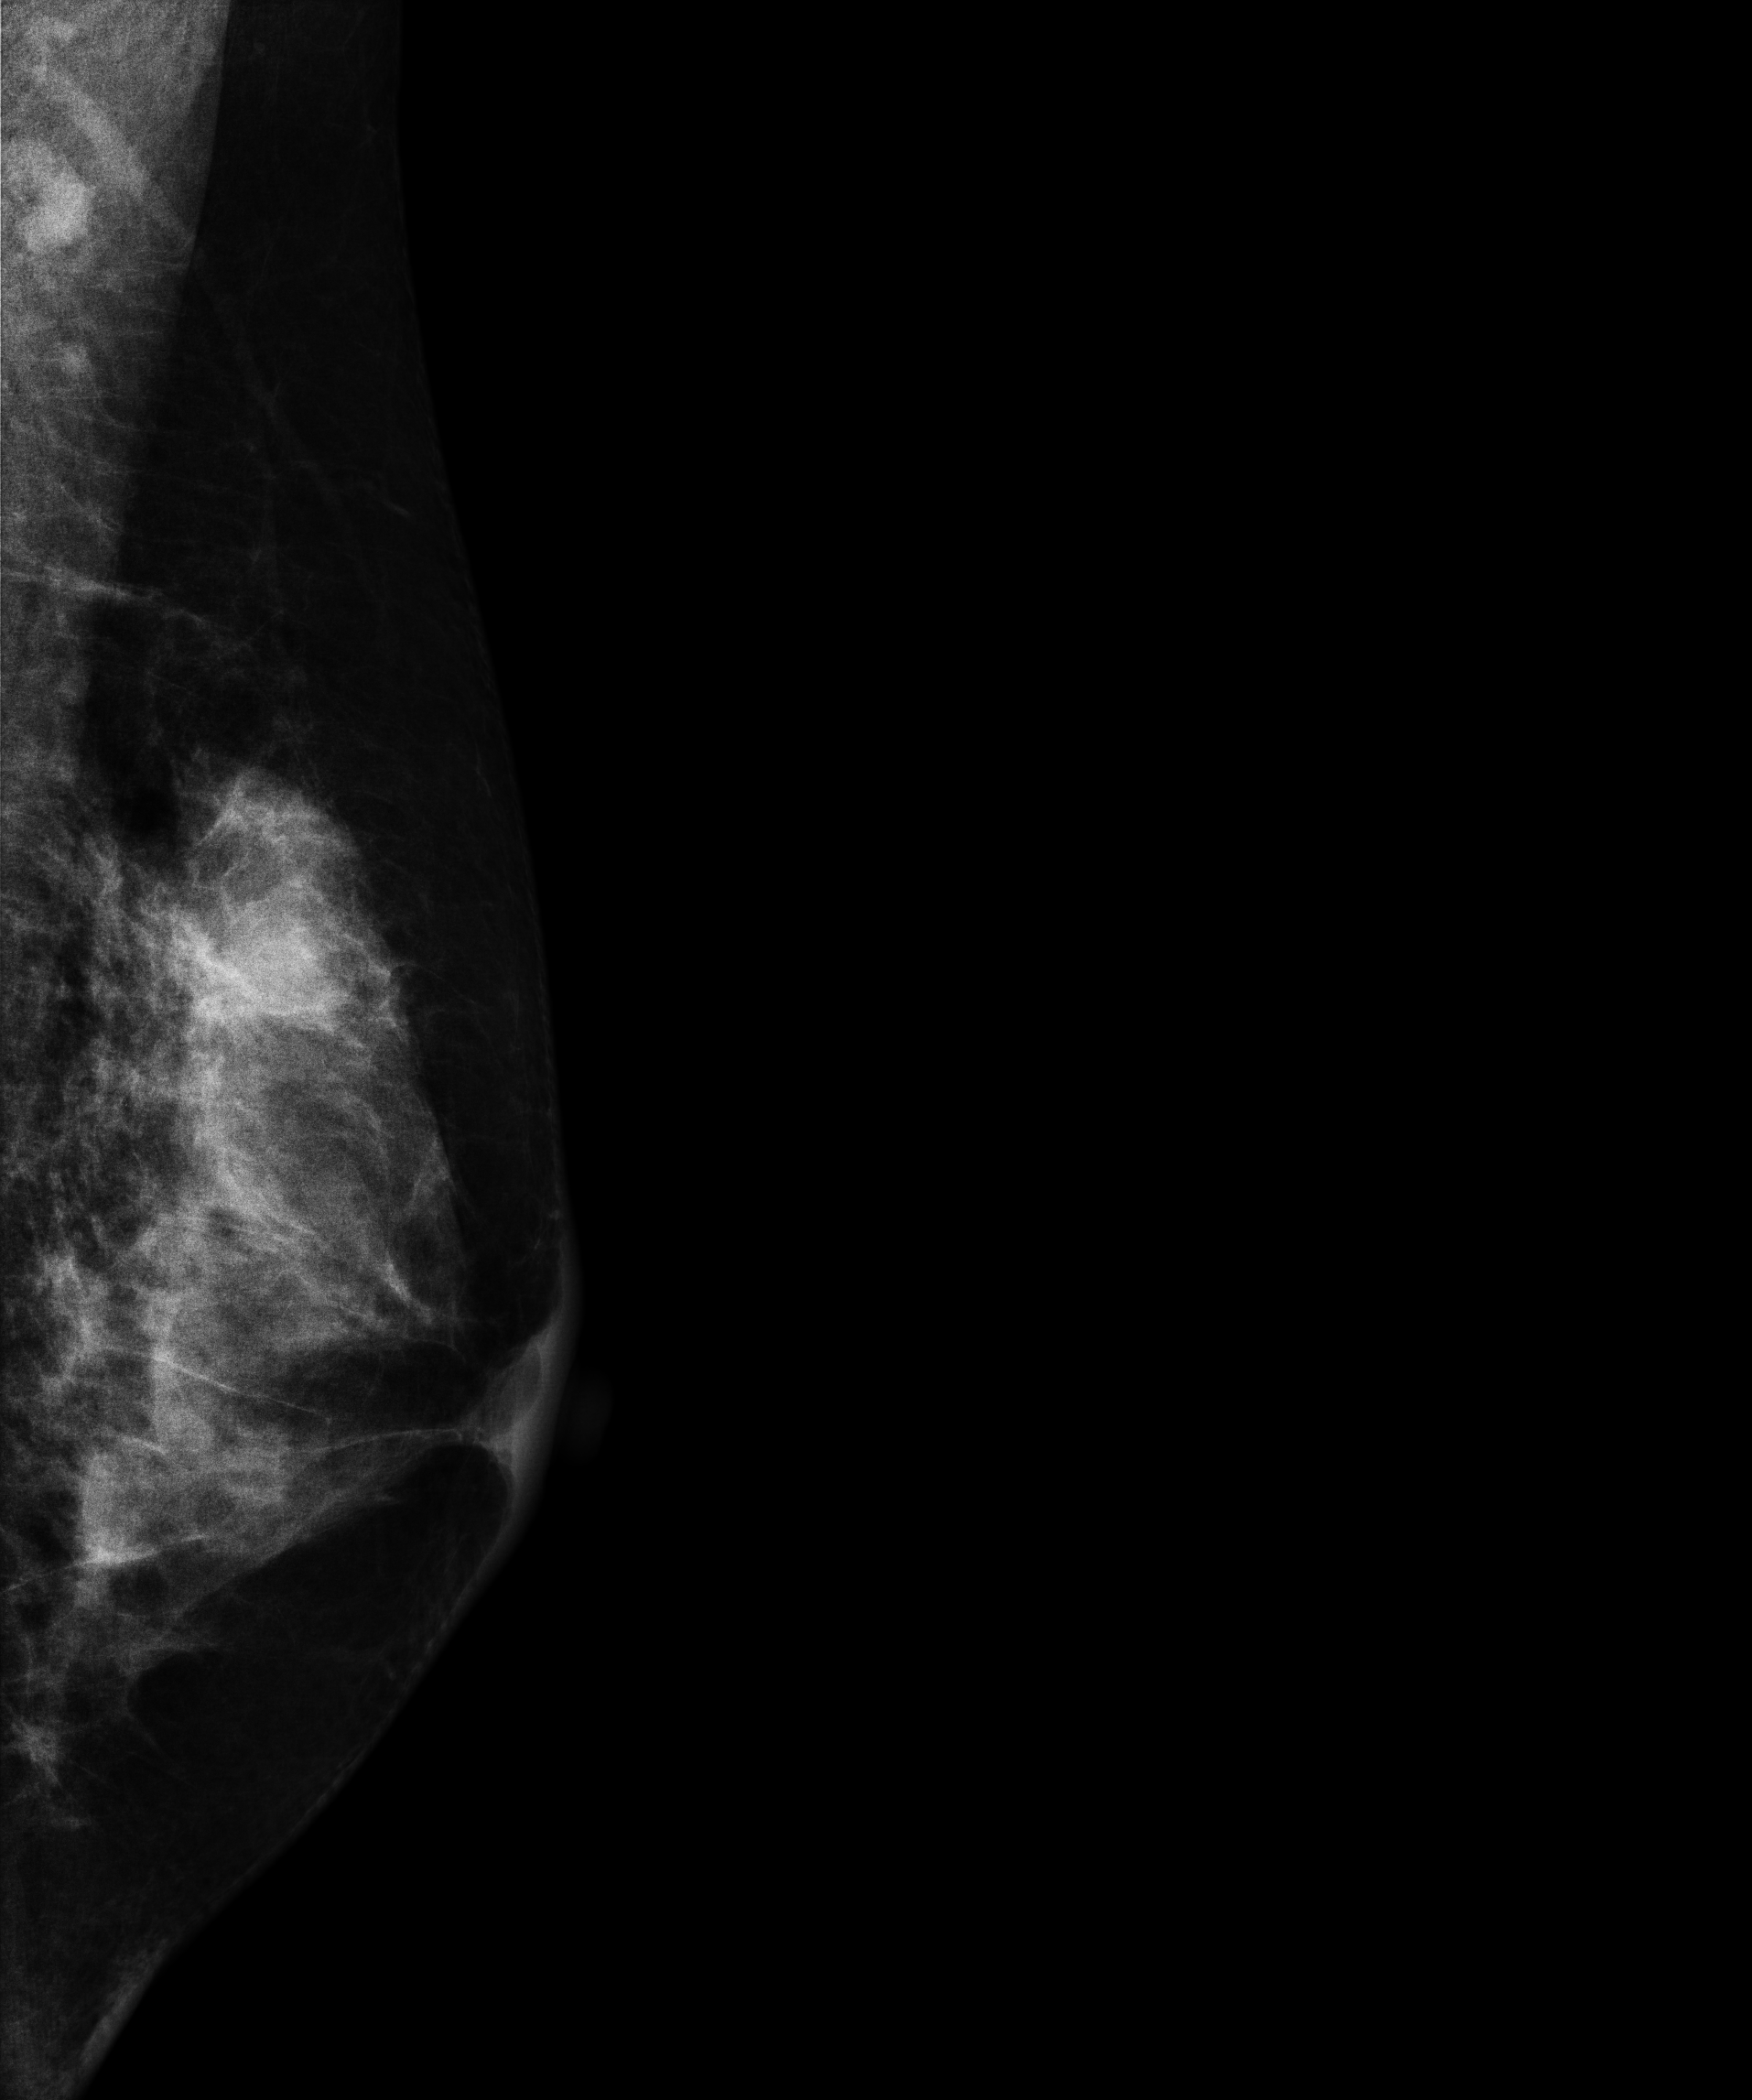
MLO mammogram of the left breast. 49 y/o patient.
This breast has a mass, histologically confirmed malignant. Molecular subtype: triple-negative.